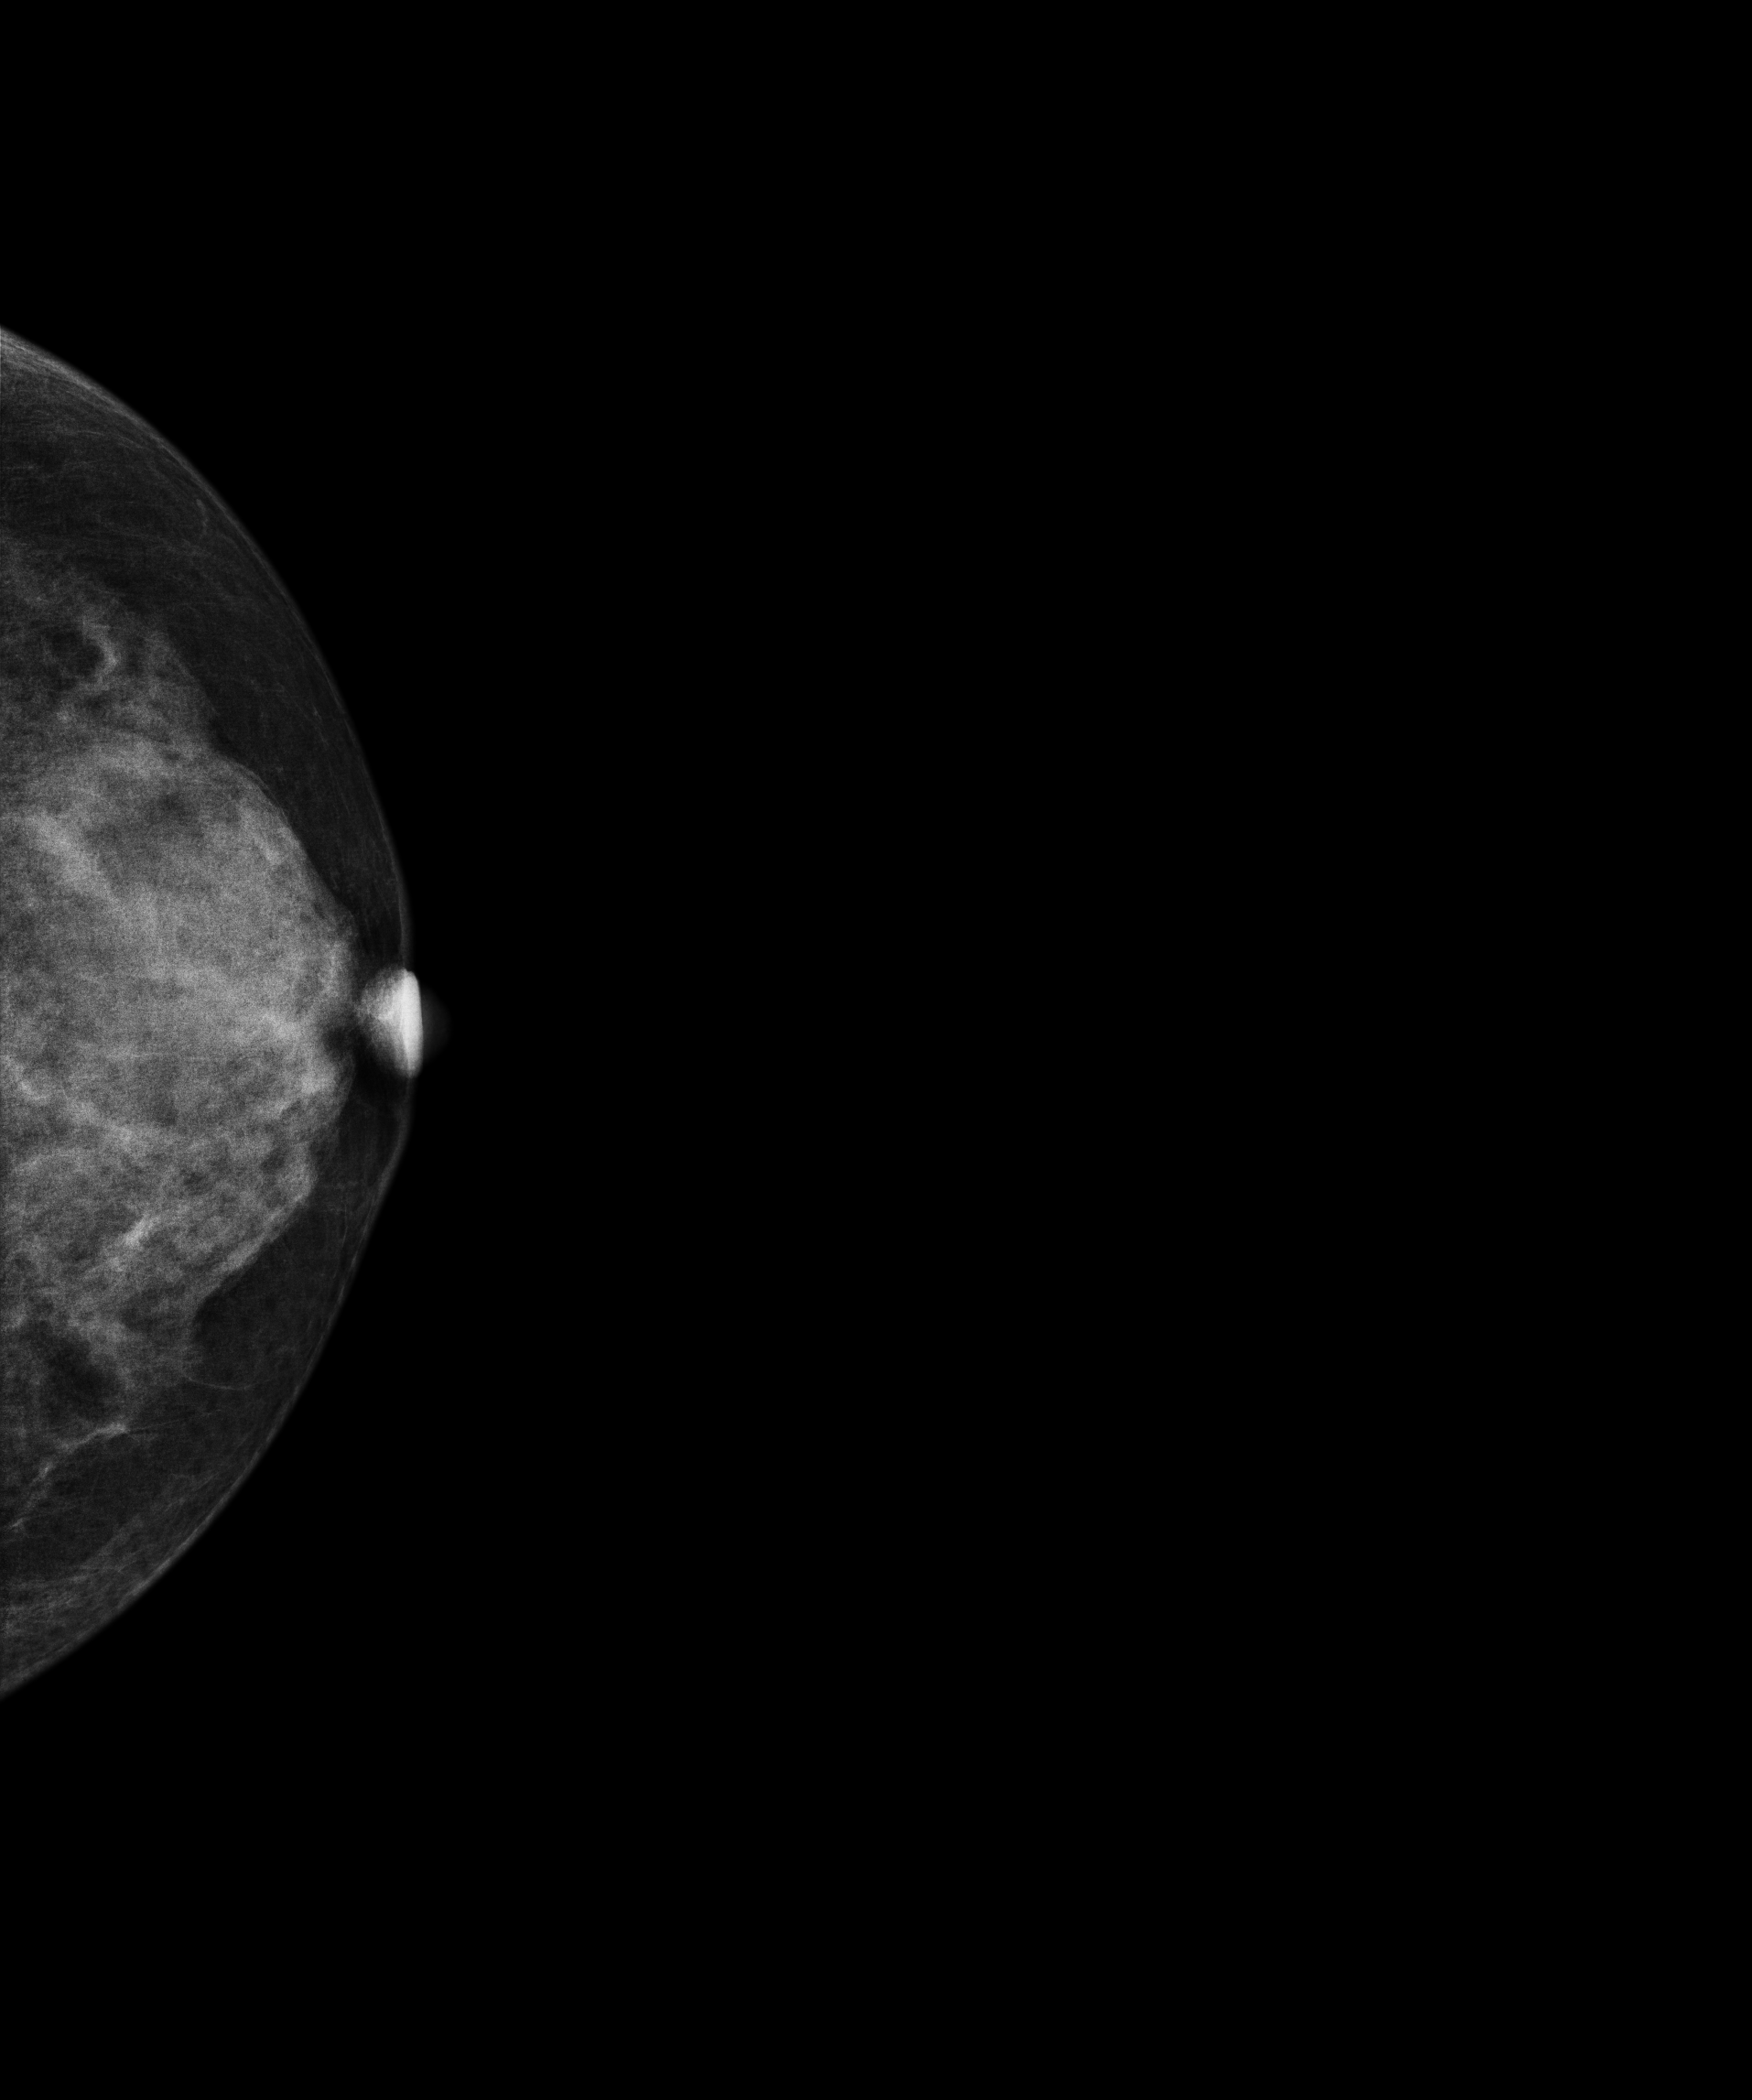
CC mammogram of the left breast. 54 y/o patient.
Contralateral breast — no documented abnormality on this side.